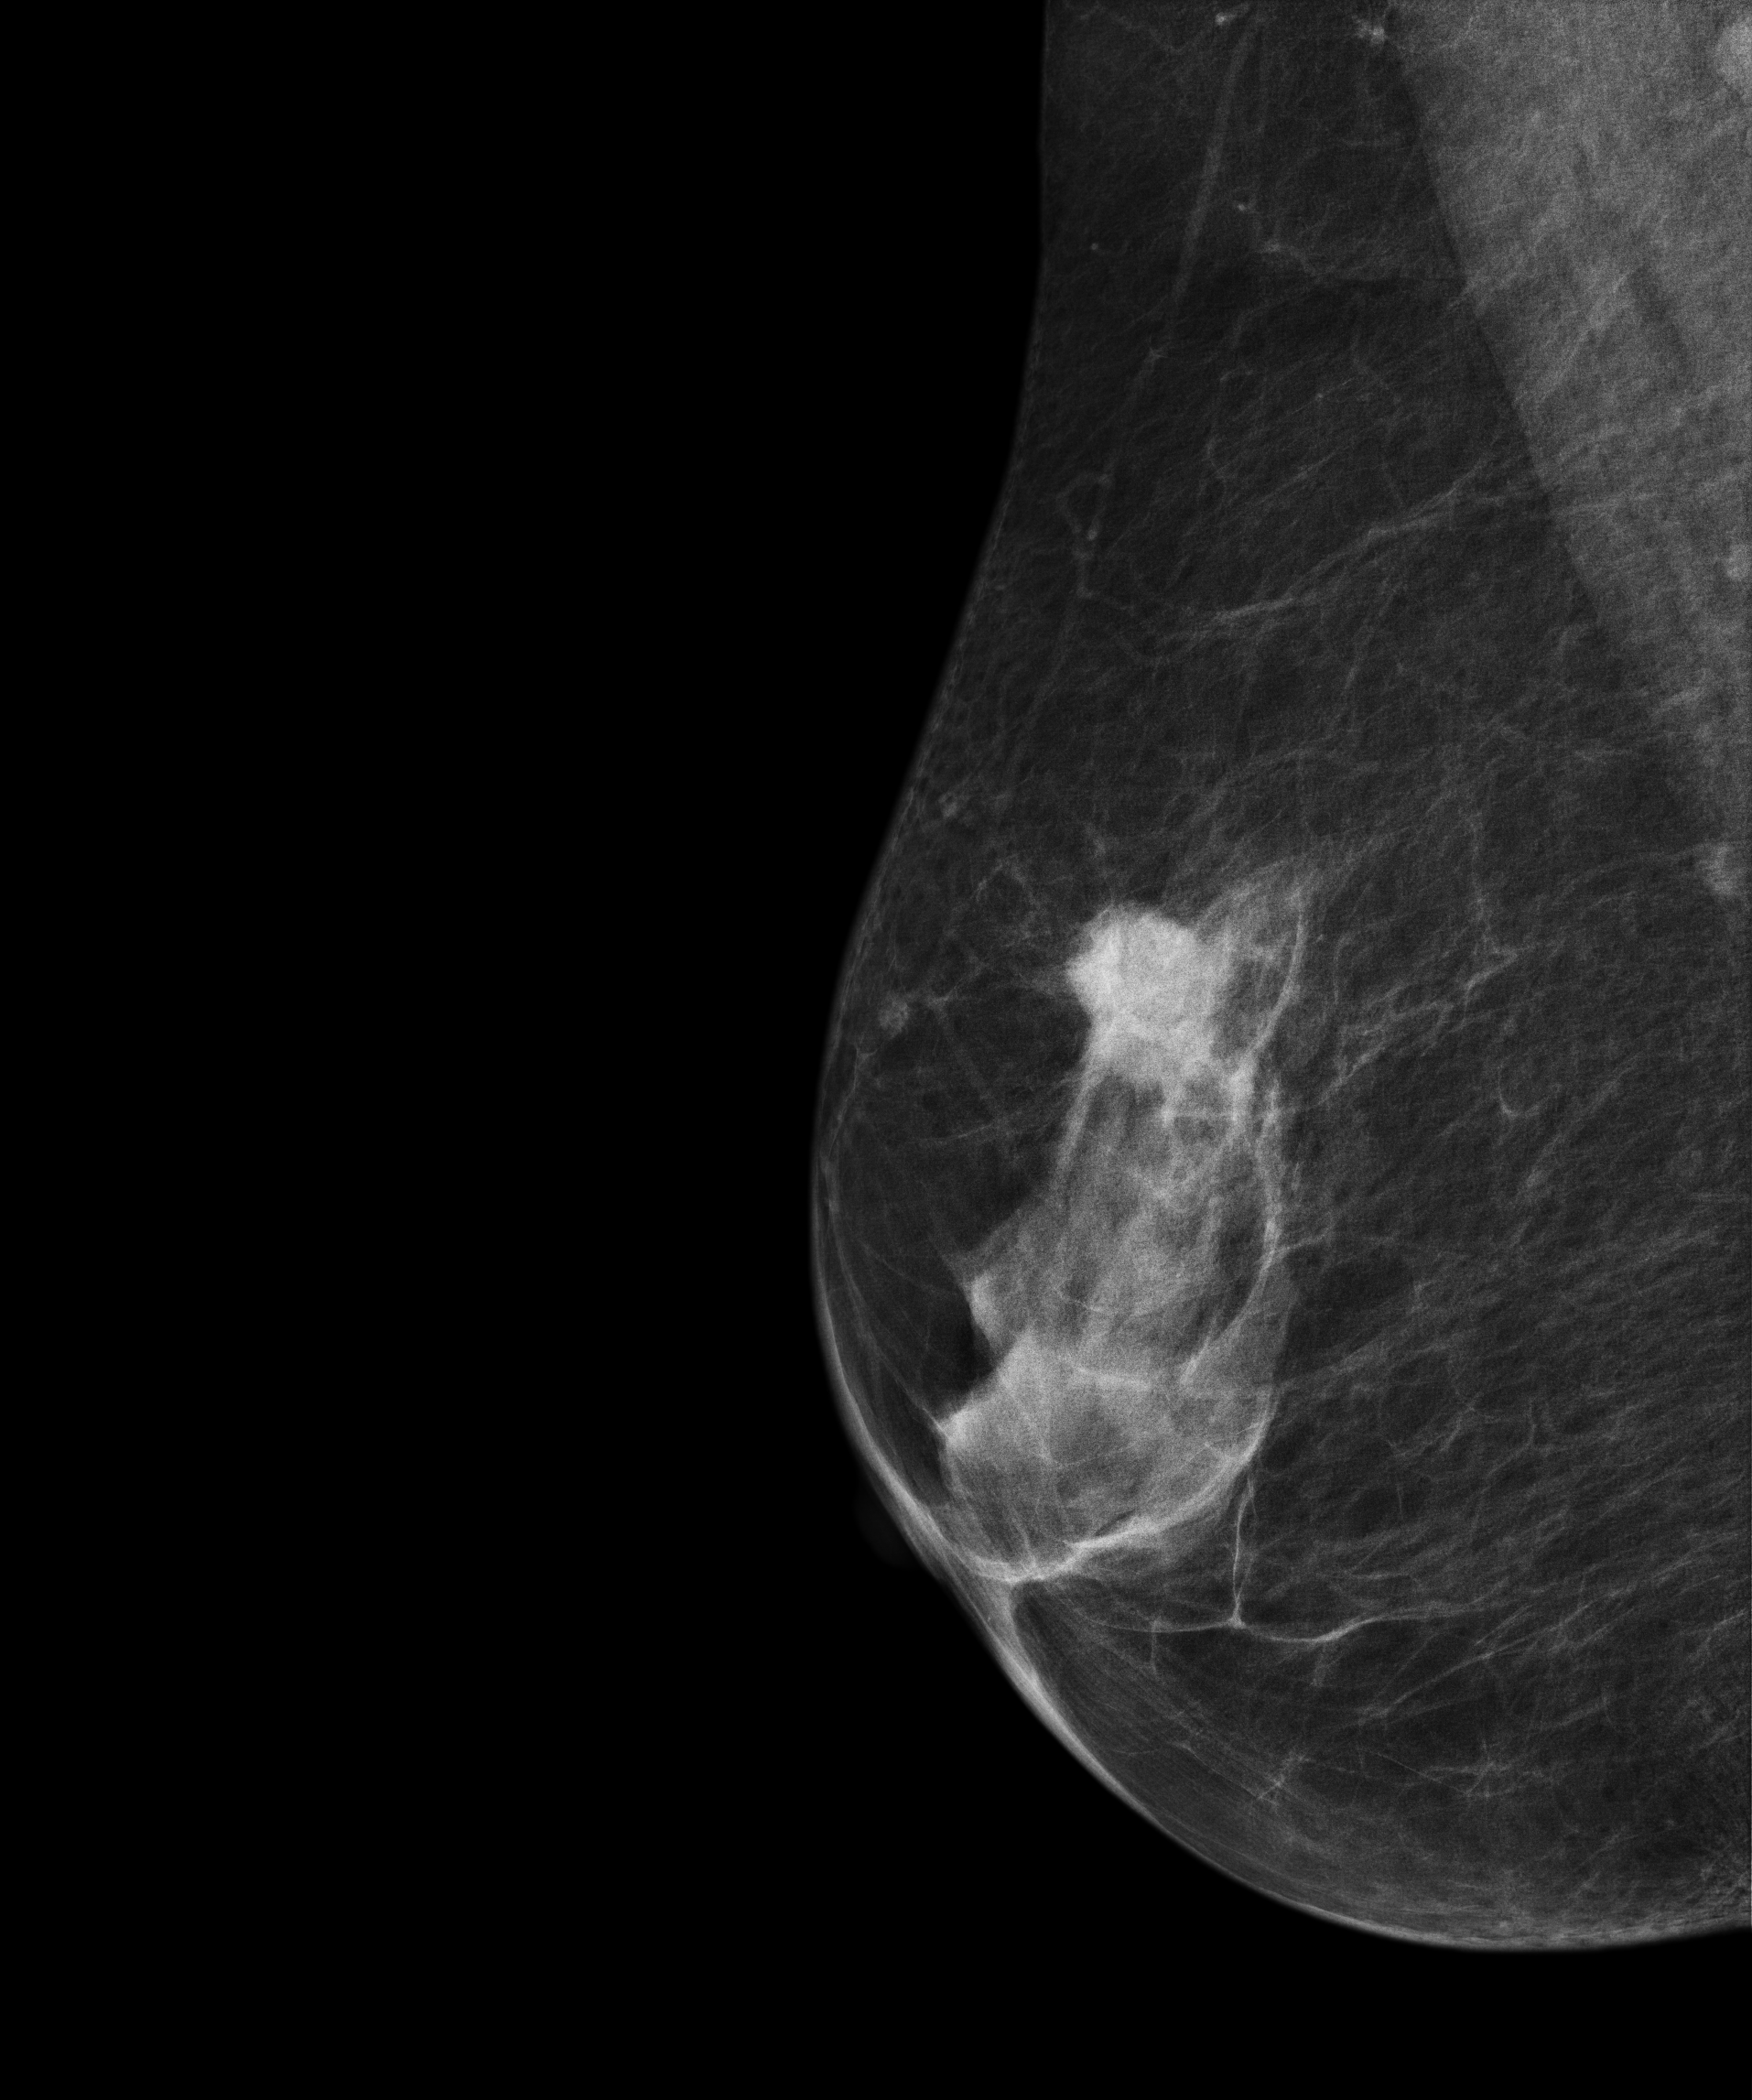
MLO mammogram of the right breast. 72-year-old patient.
This breast has a mass, histologically confirmed malignant. Molecular subtype: luminal B.